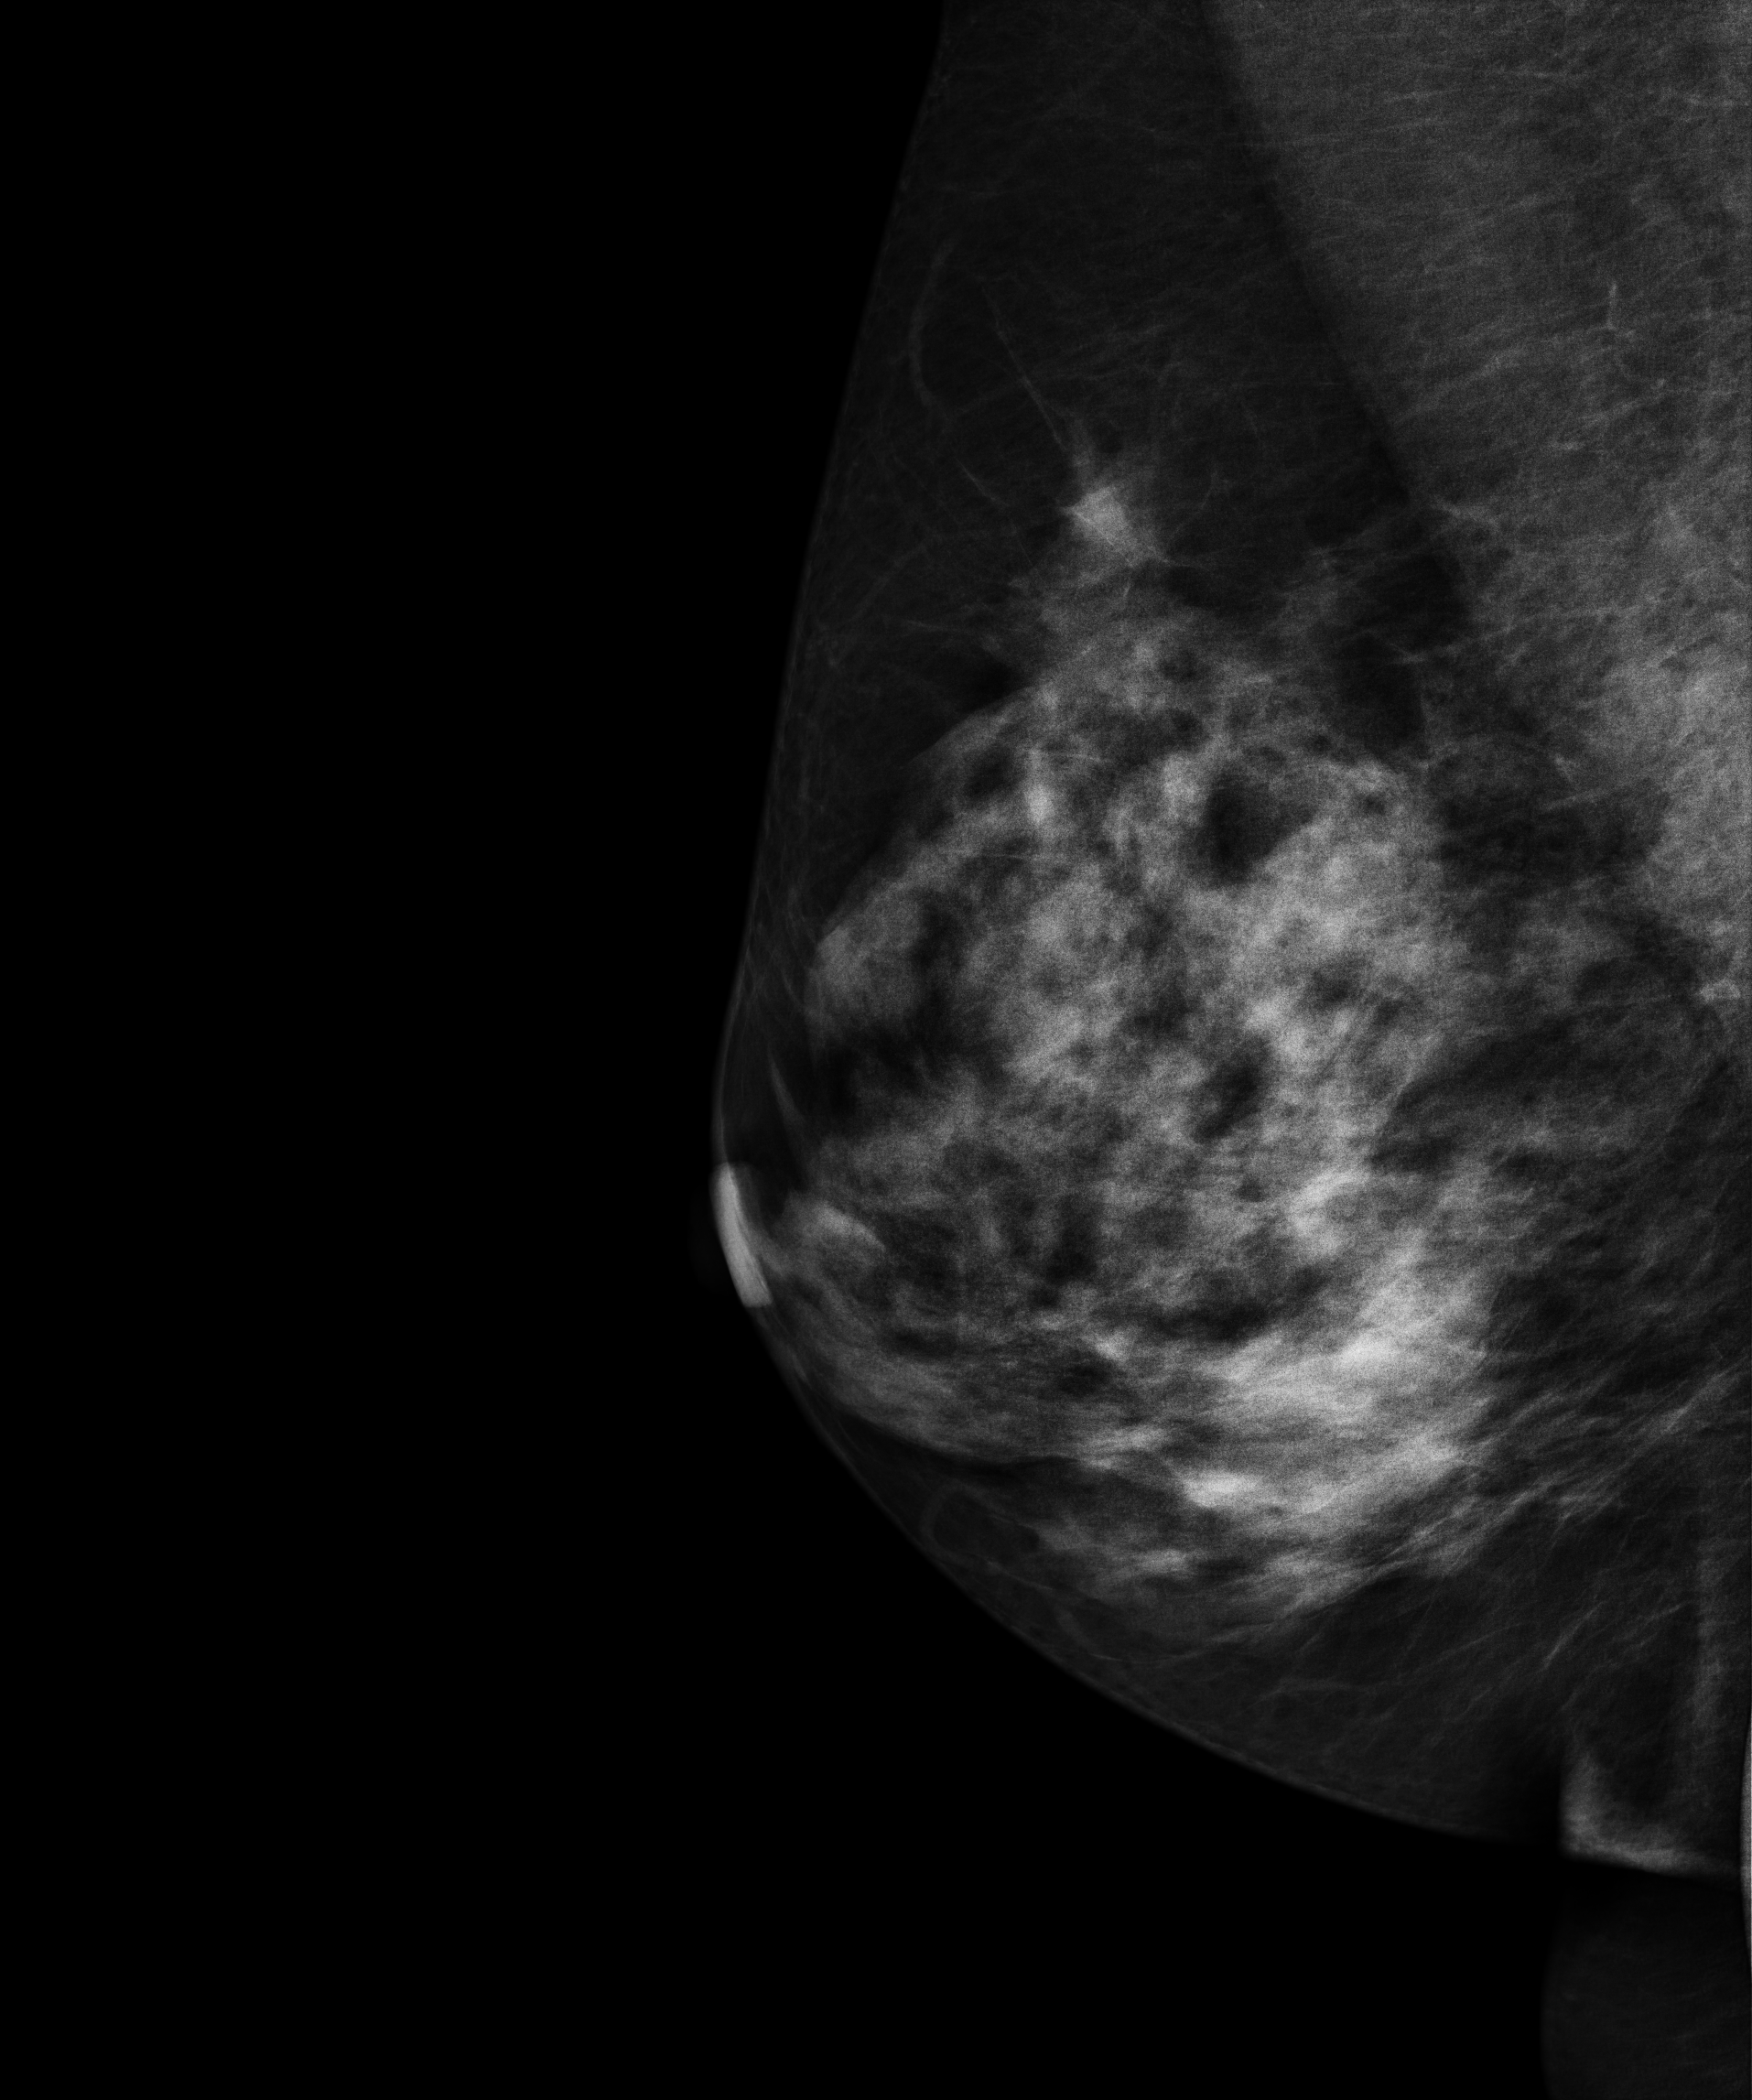
Right-breast mammogram, MLO. 56-year-old patient.
Contralateral breast — no documented abnormality on this side.